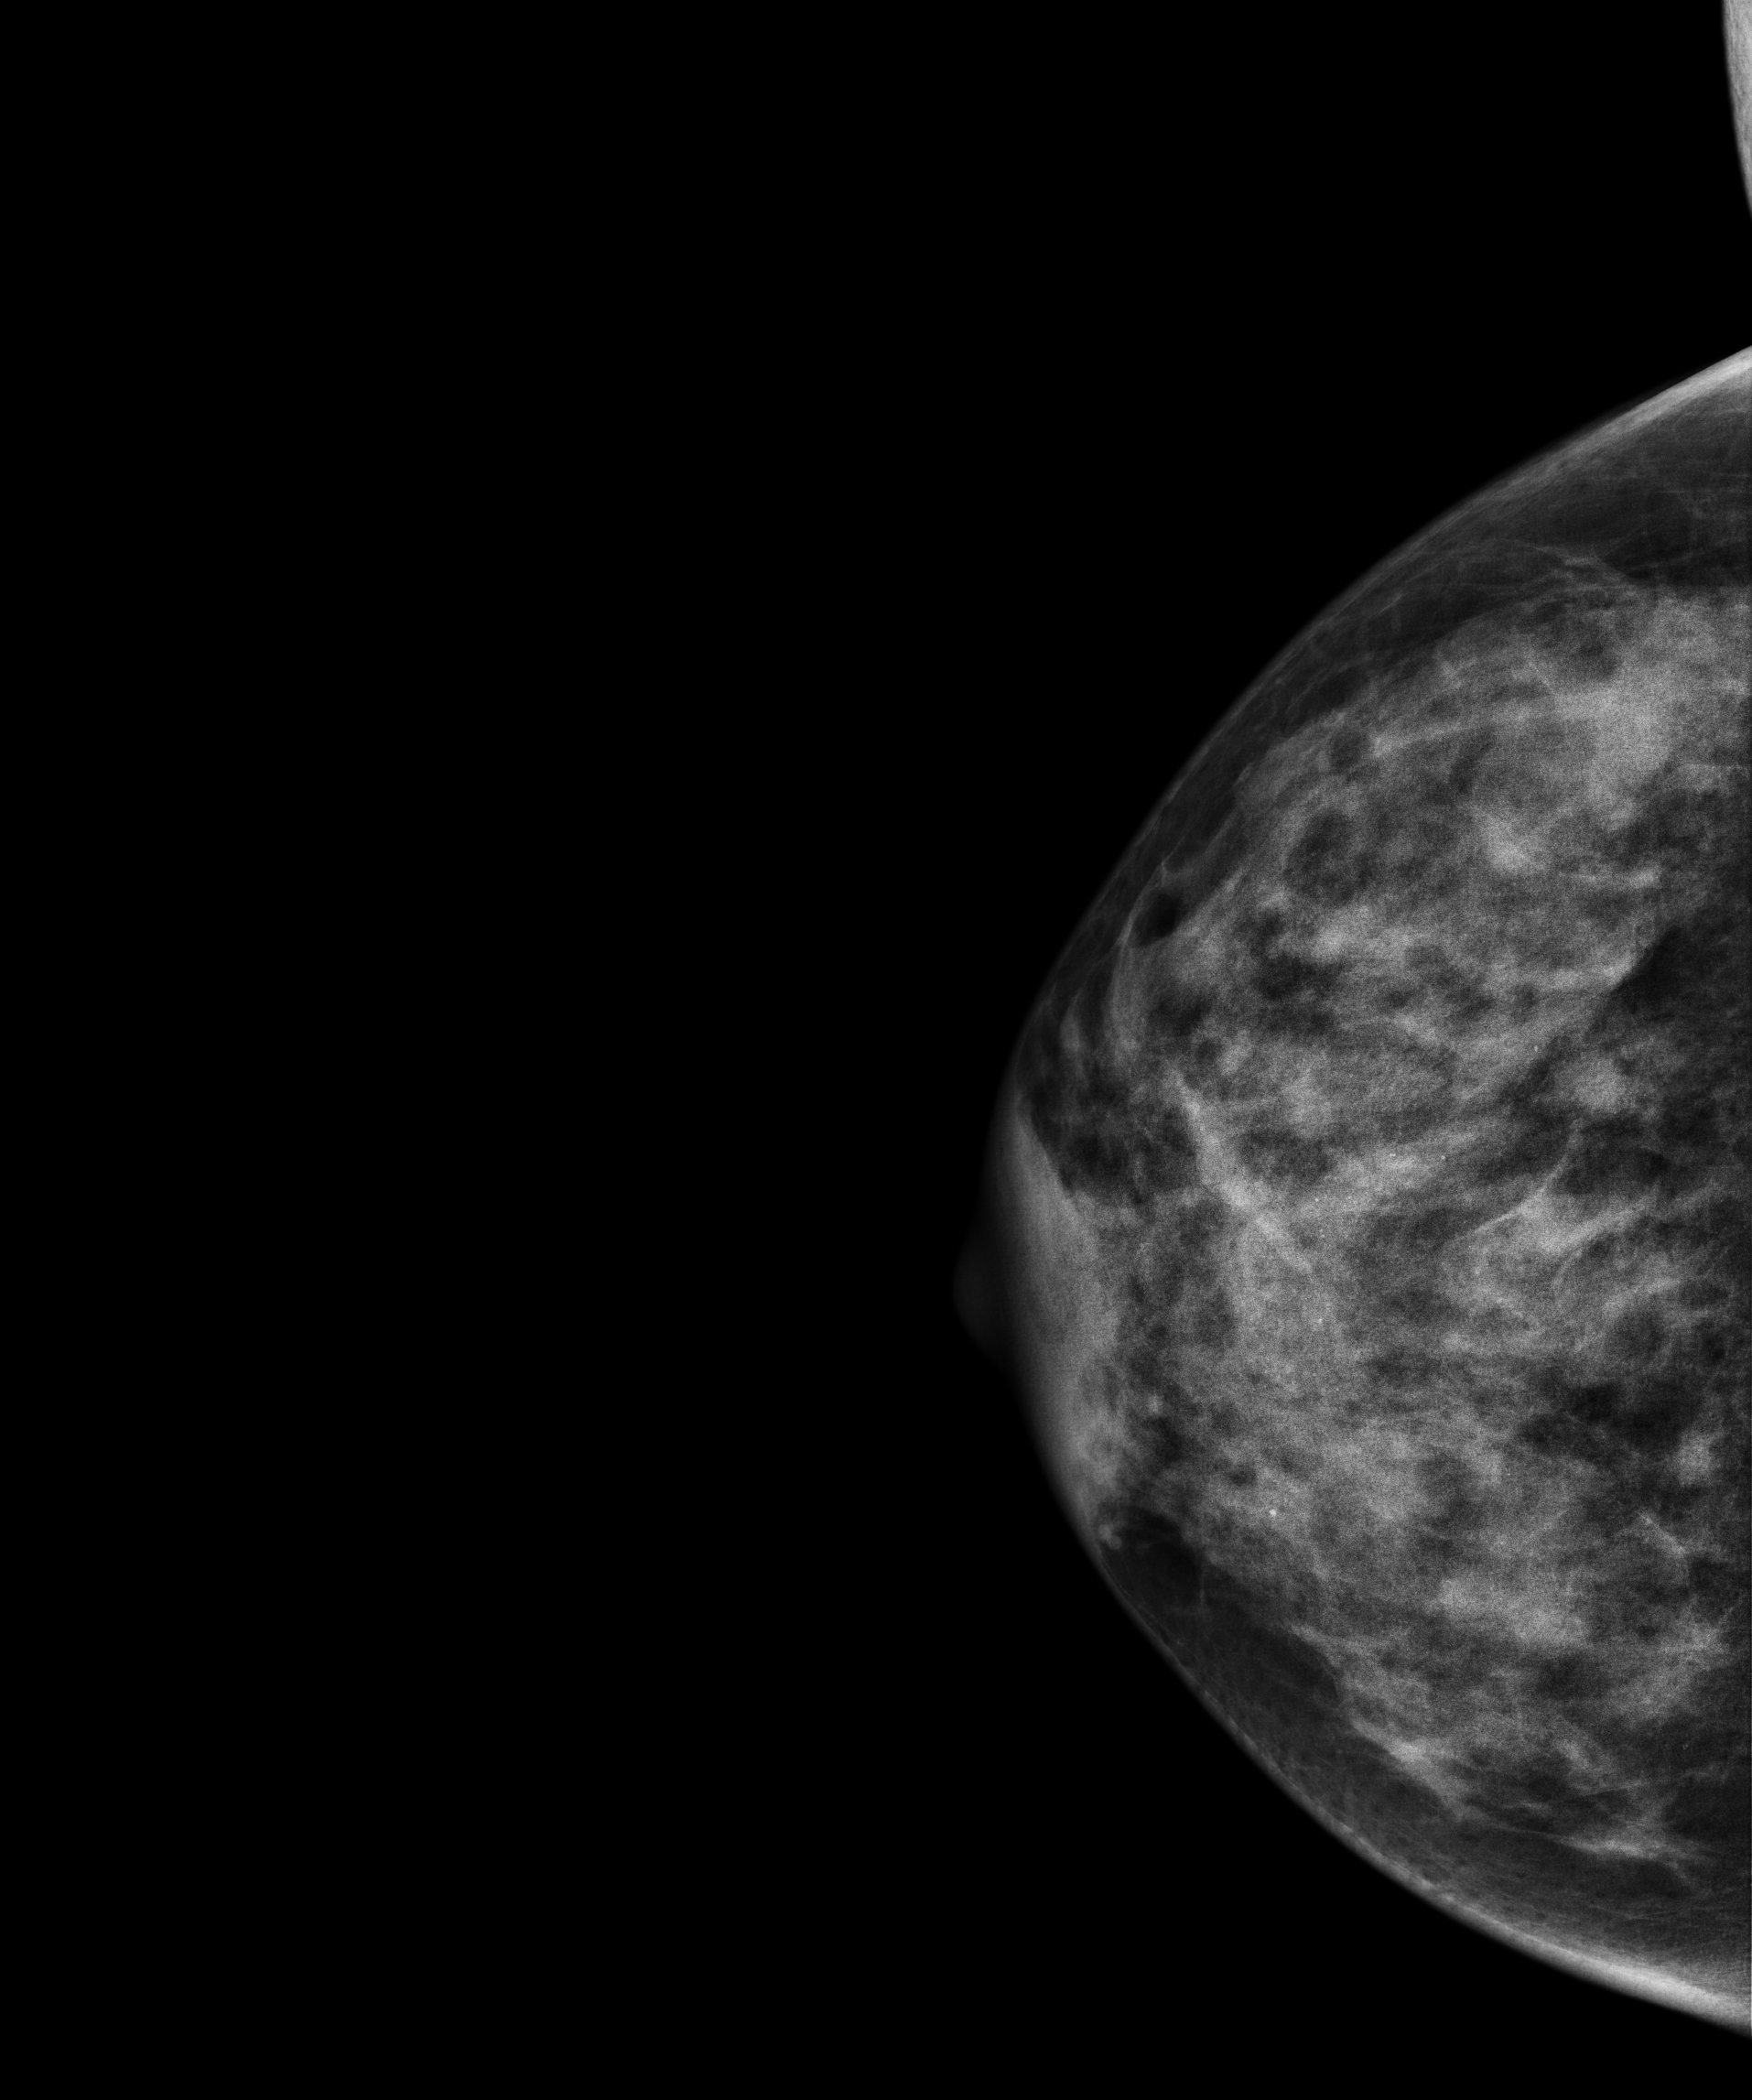
Mammogram, right breast, CC view. 39-year-old patient.
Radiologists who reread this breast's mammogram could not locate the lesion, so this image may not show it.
This breast has a mass, biopsy-confirmed benign.